Digital mammography. Right breast, CC projection. 51-year-old patient.
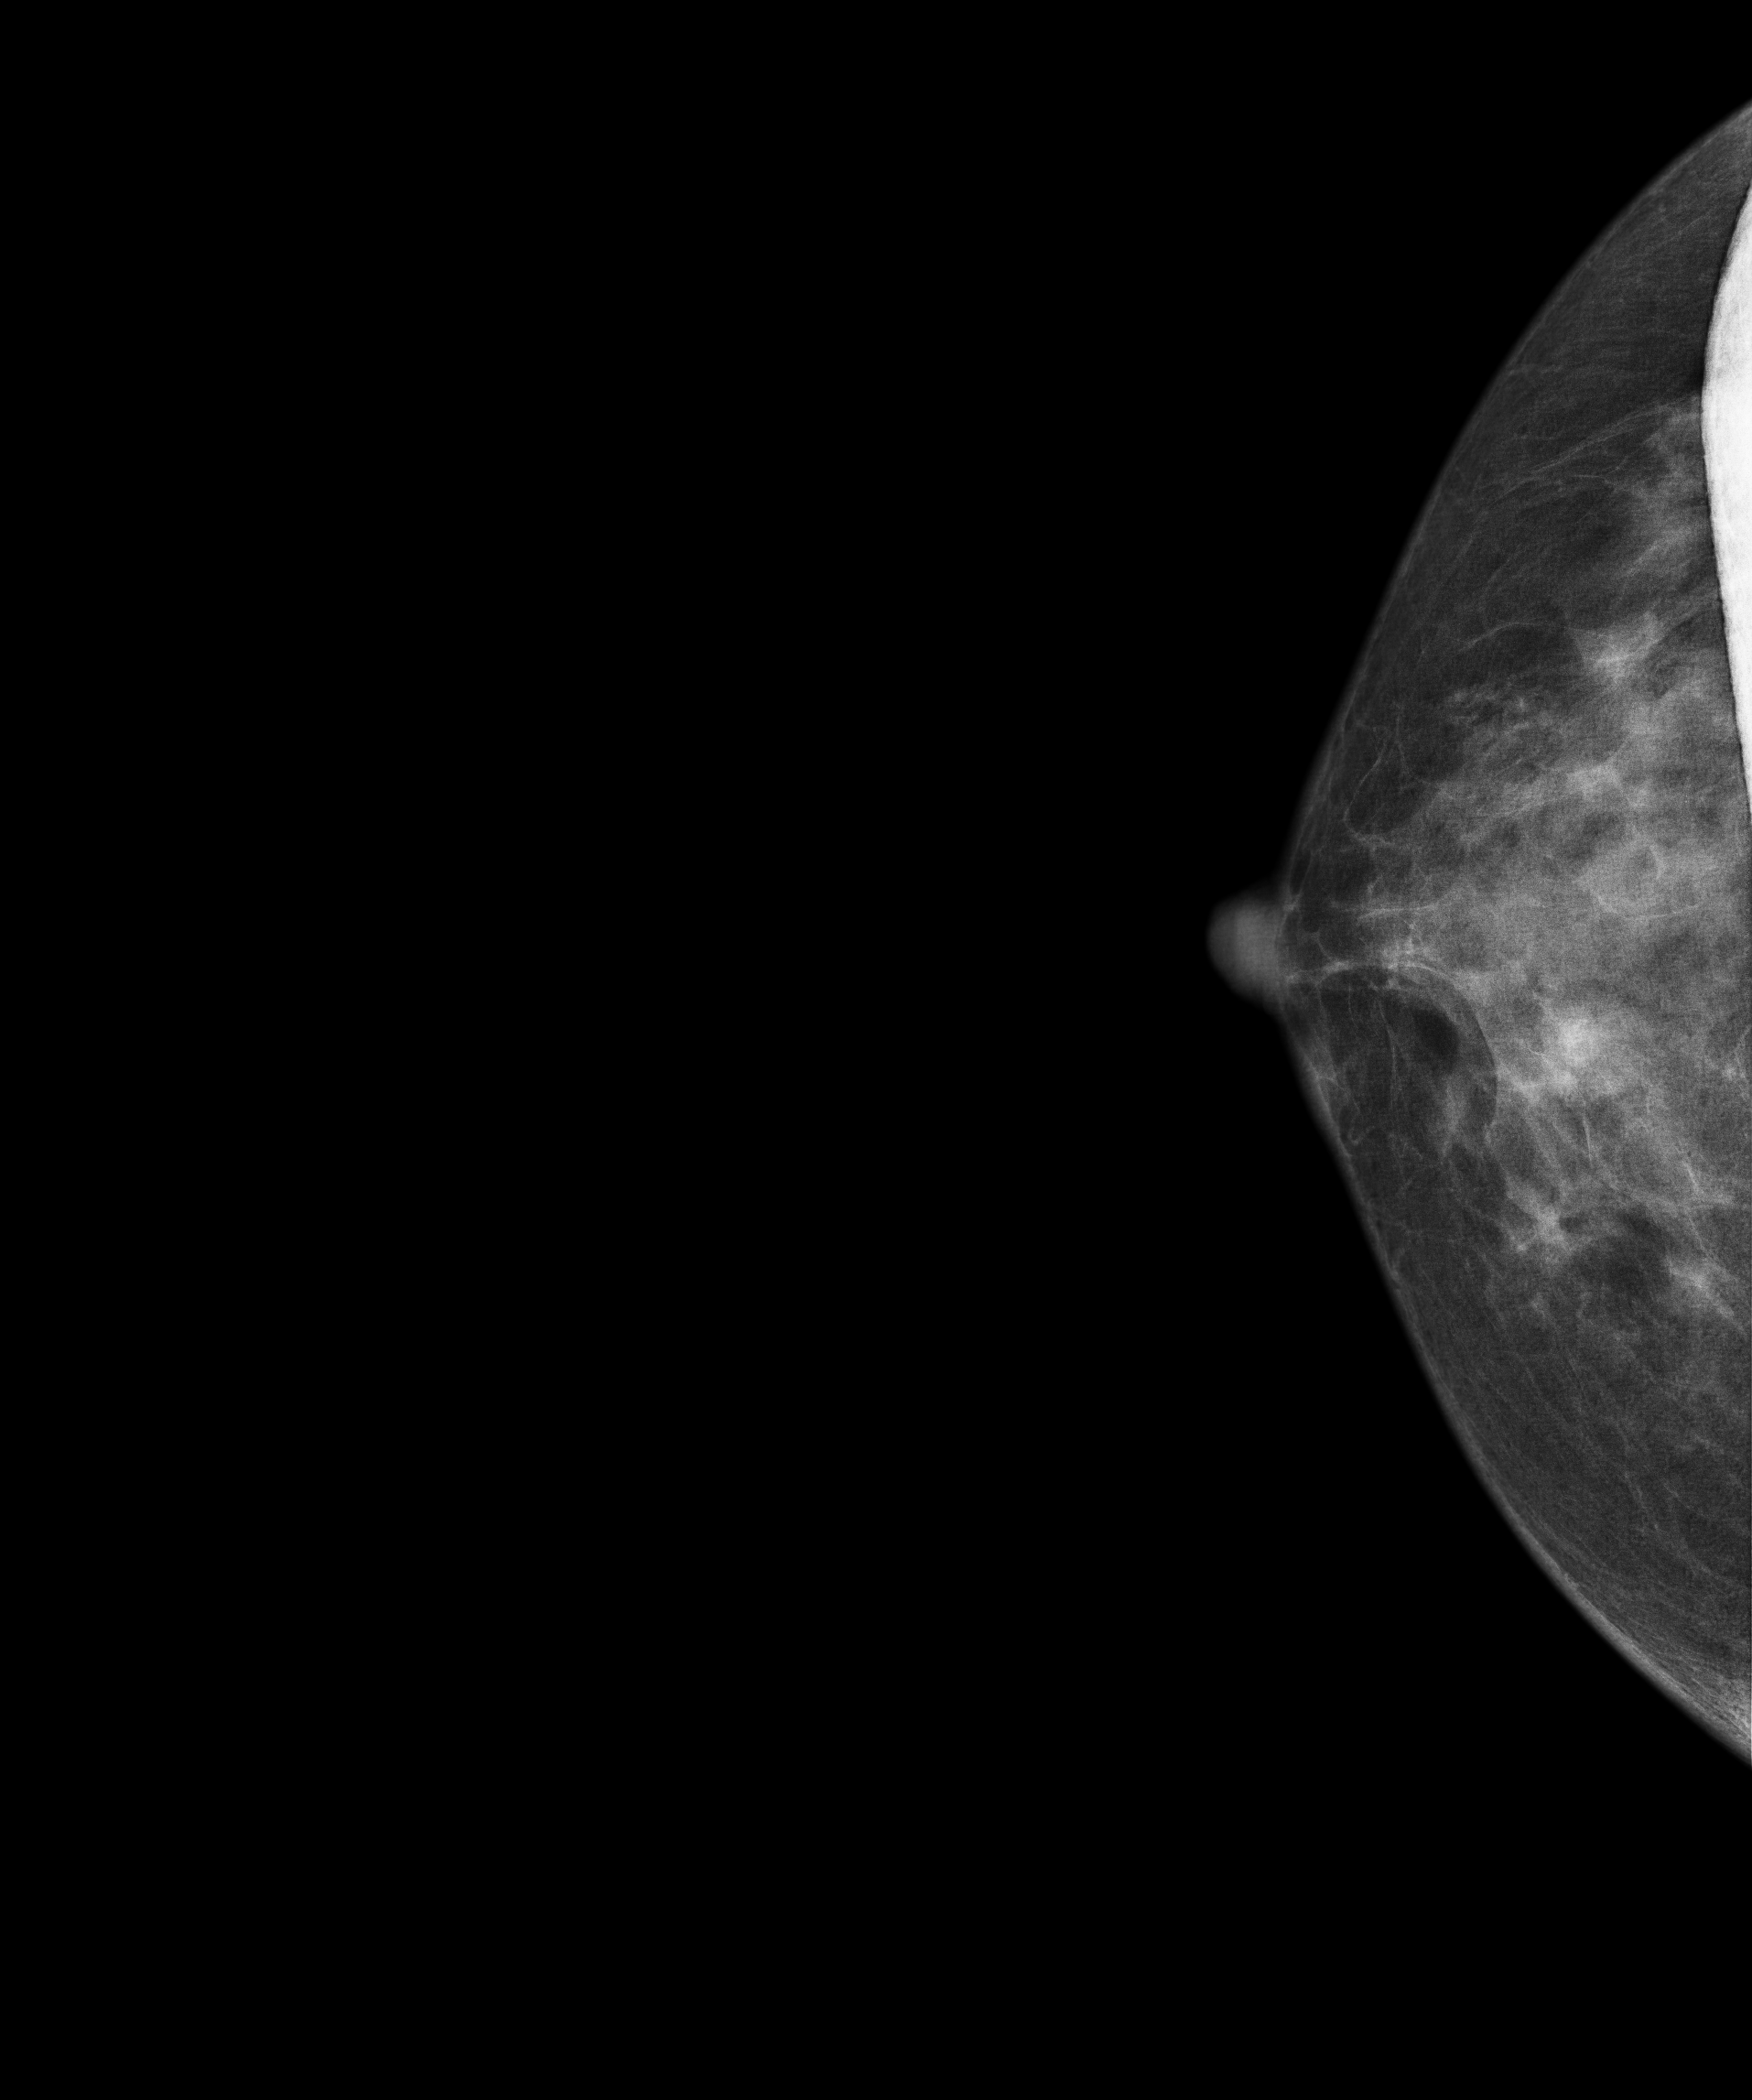
Contralateral breast — no documented abnormality on this side.